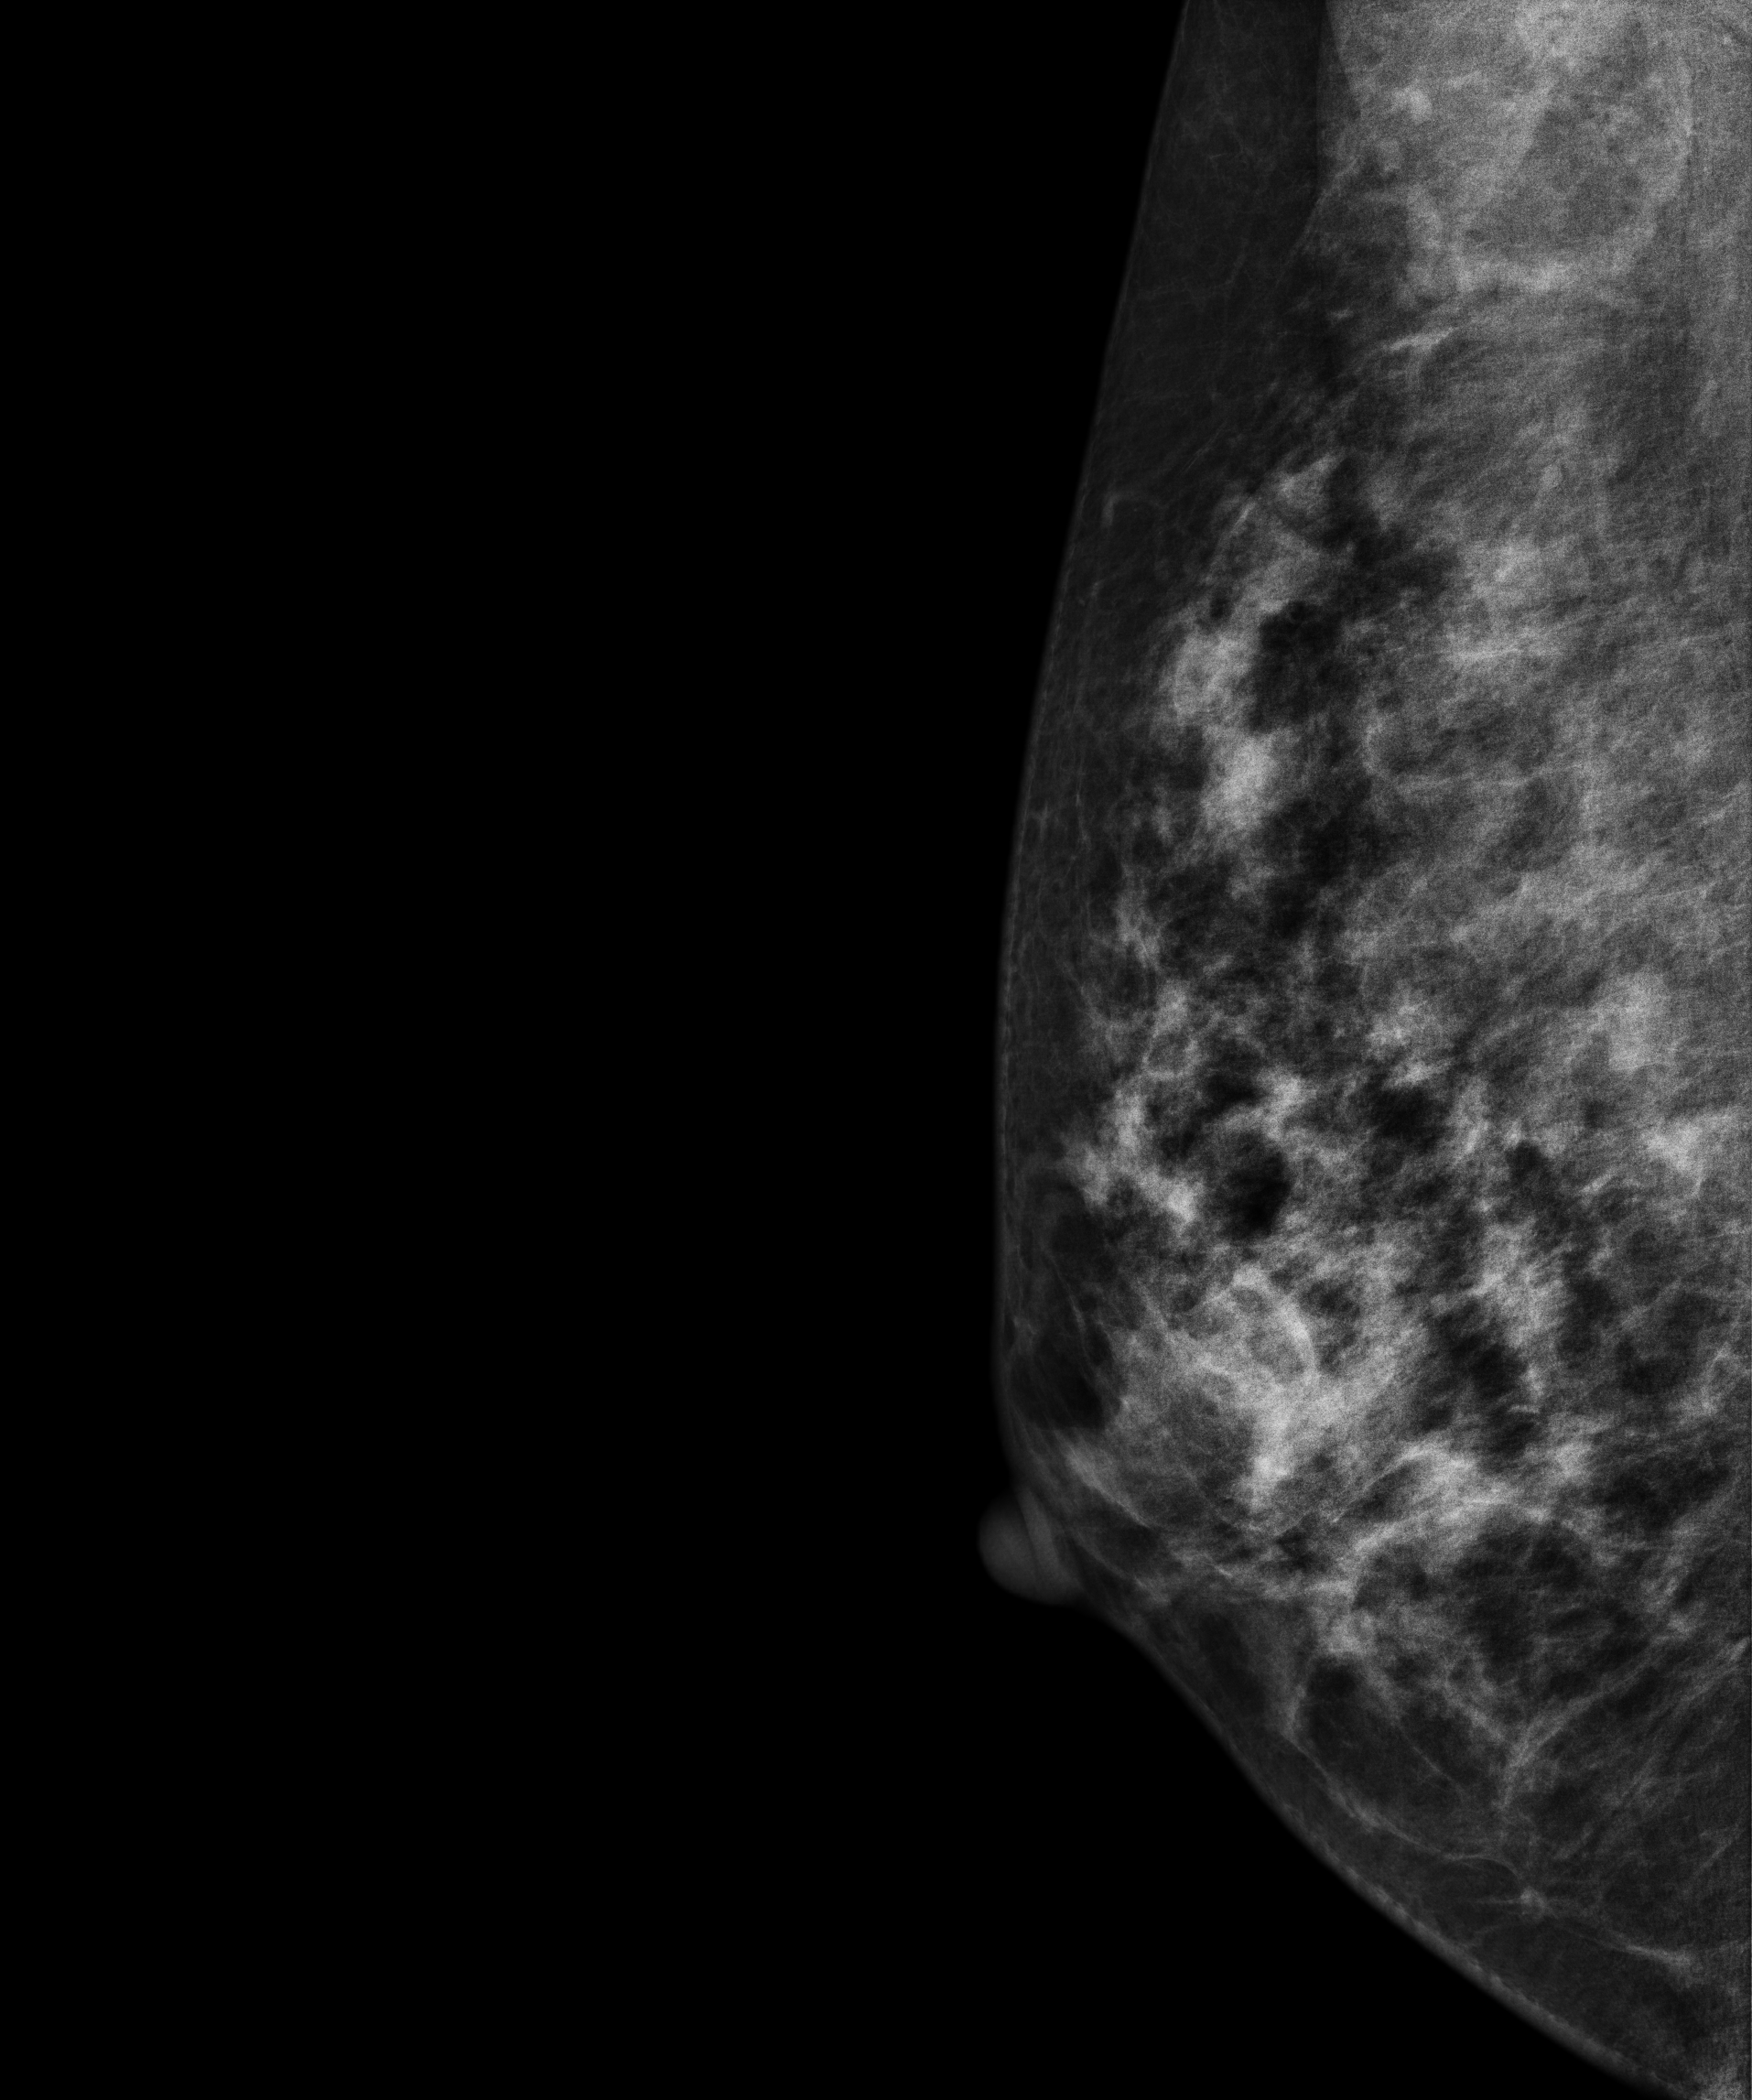
Mammogram — right medio-lateral oblique. 40-year-old patient.
Contralateral breast — no documented abnormality on this side.